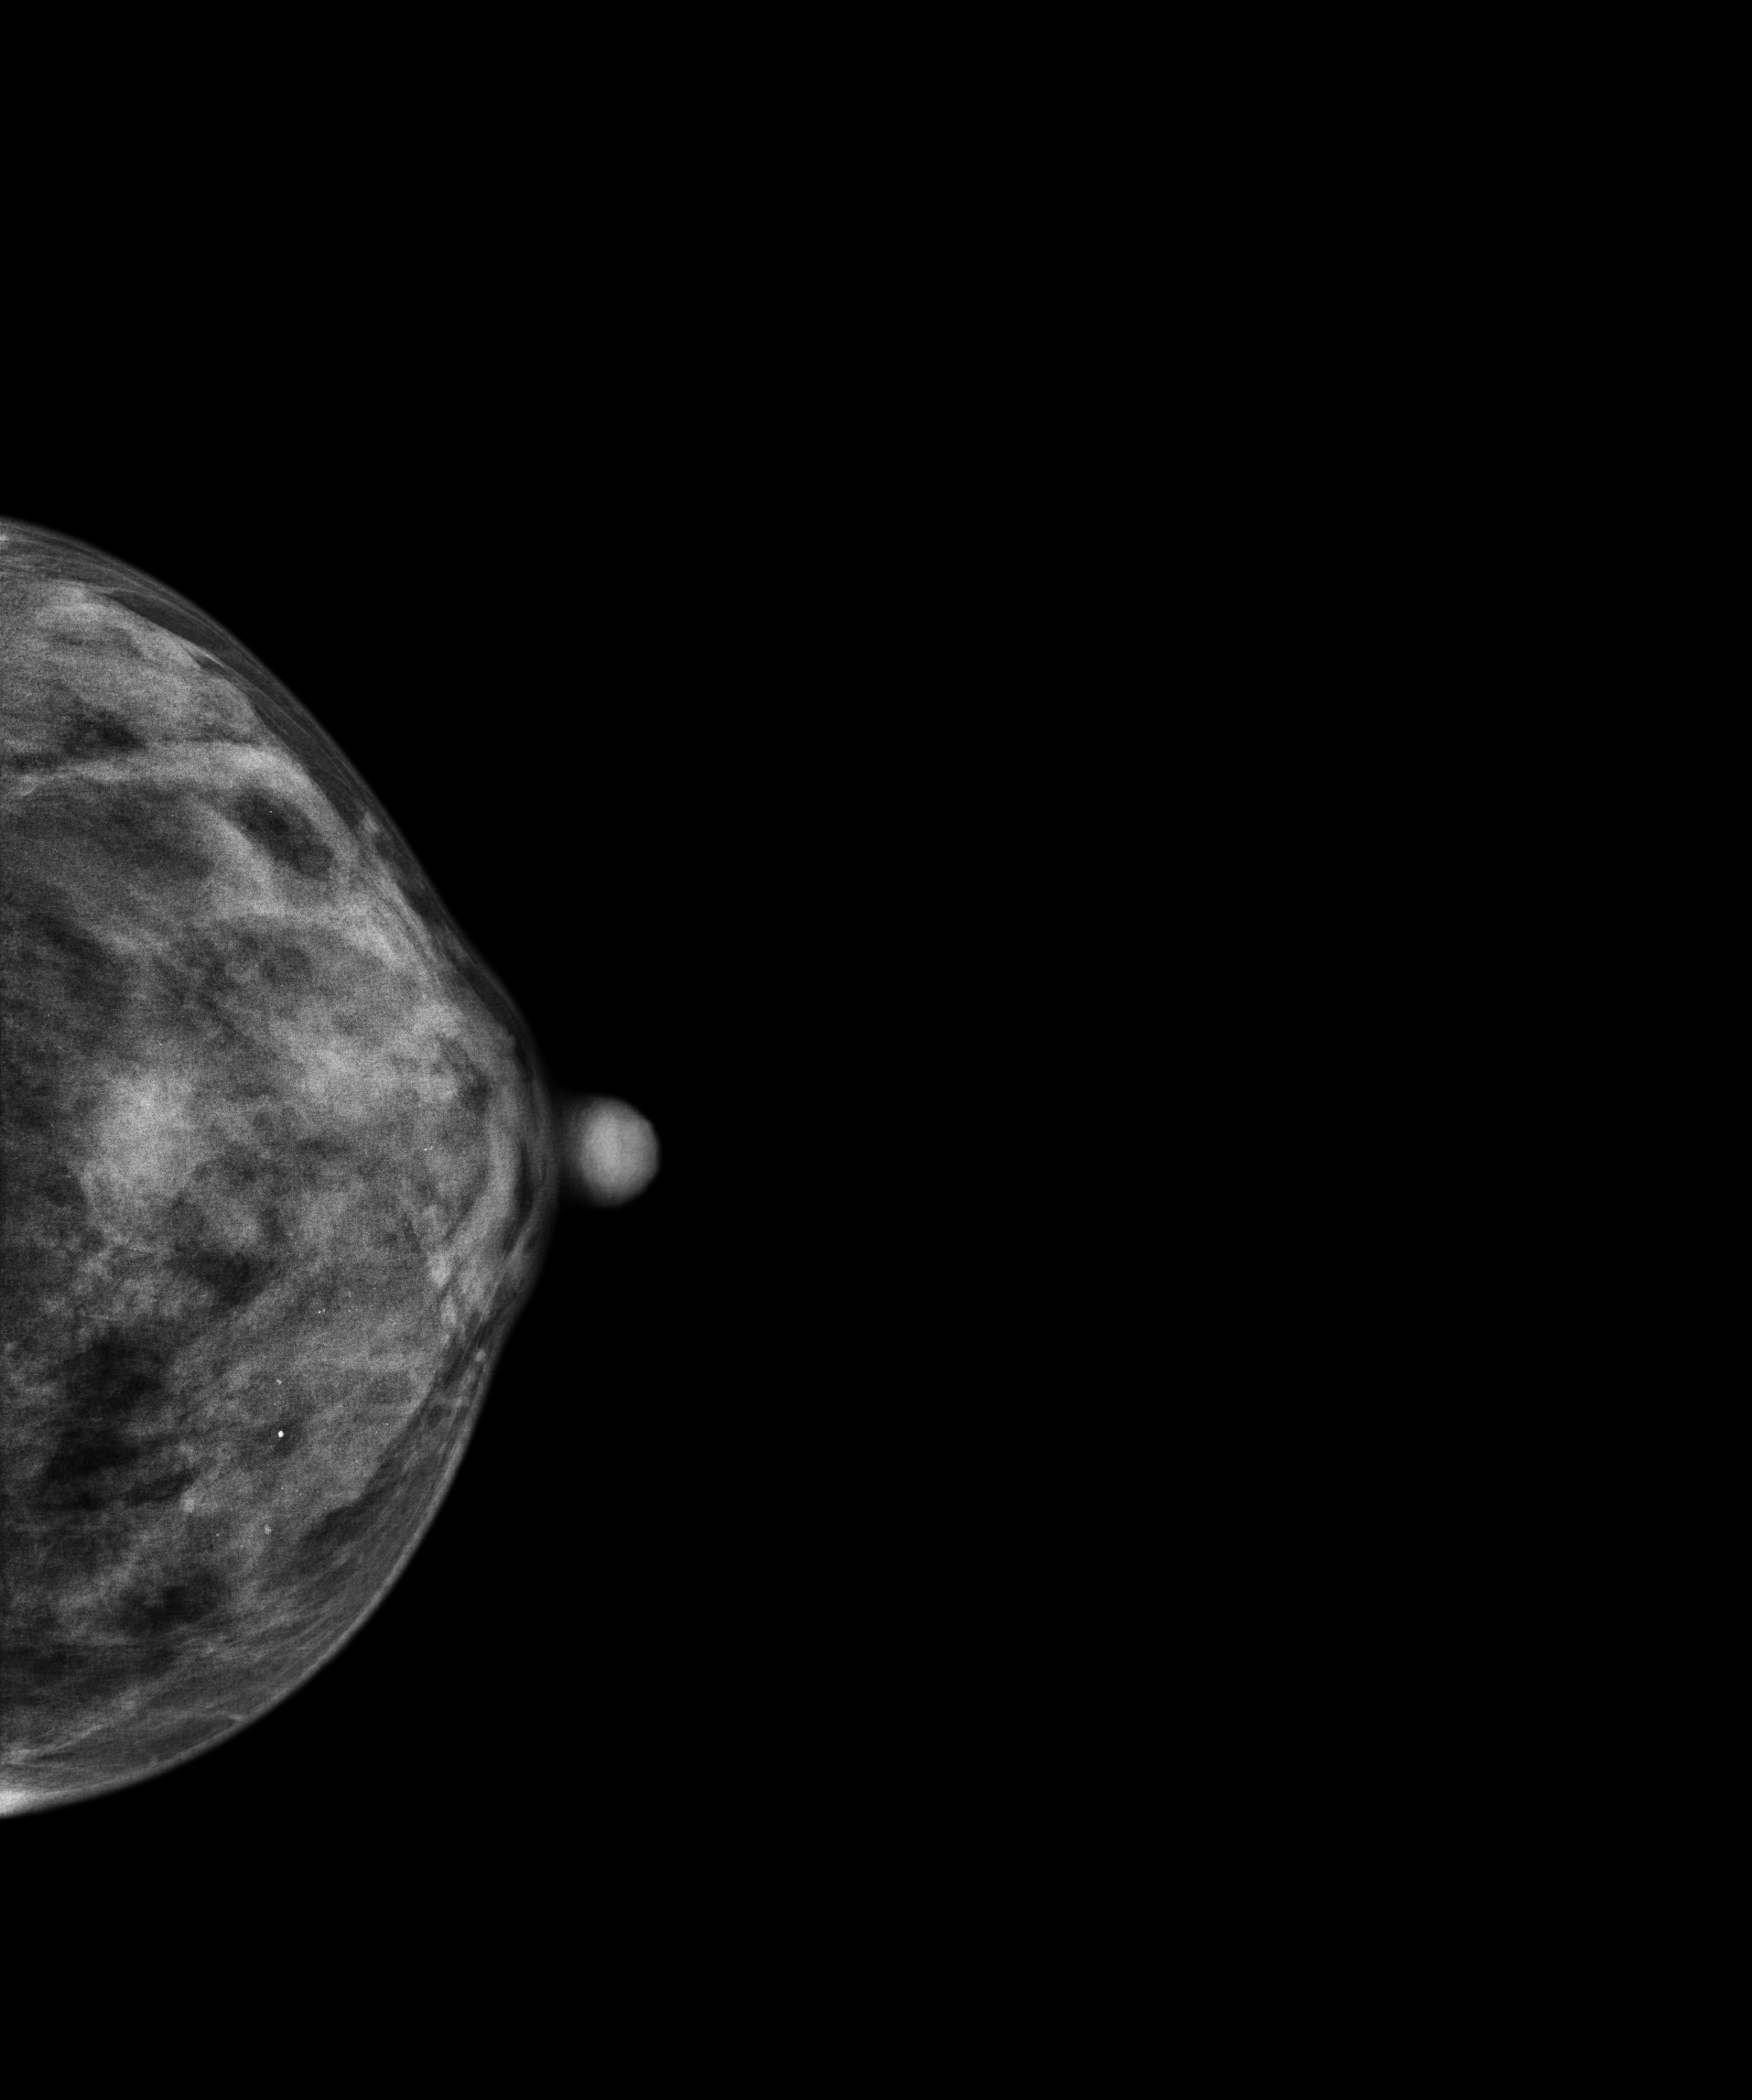
Digital mammography. Left breast, CC projection. Patient age 41.
This breast has calcifications, histologically confirmed malignant. Molecular subtype: triple-negative.